Left-breast mammogram, medio-lateral oblique. 35-year-old patient.
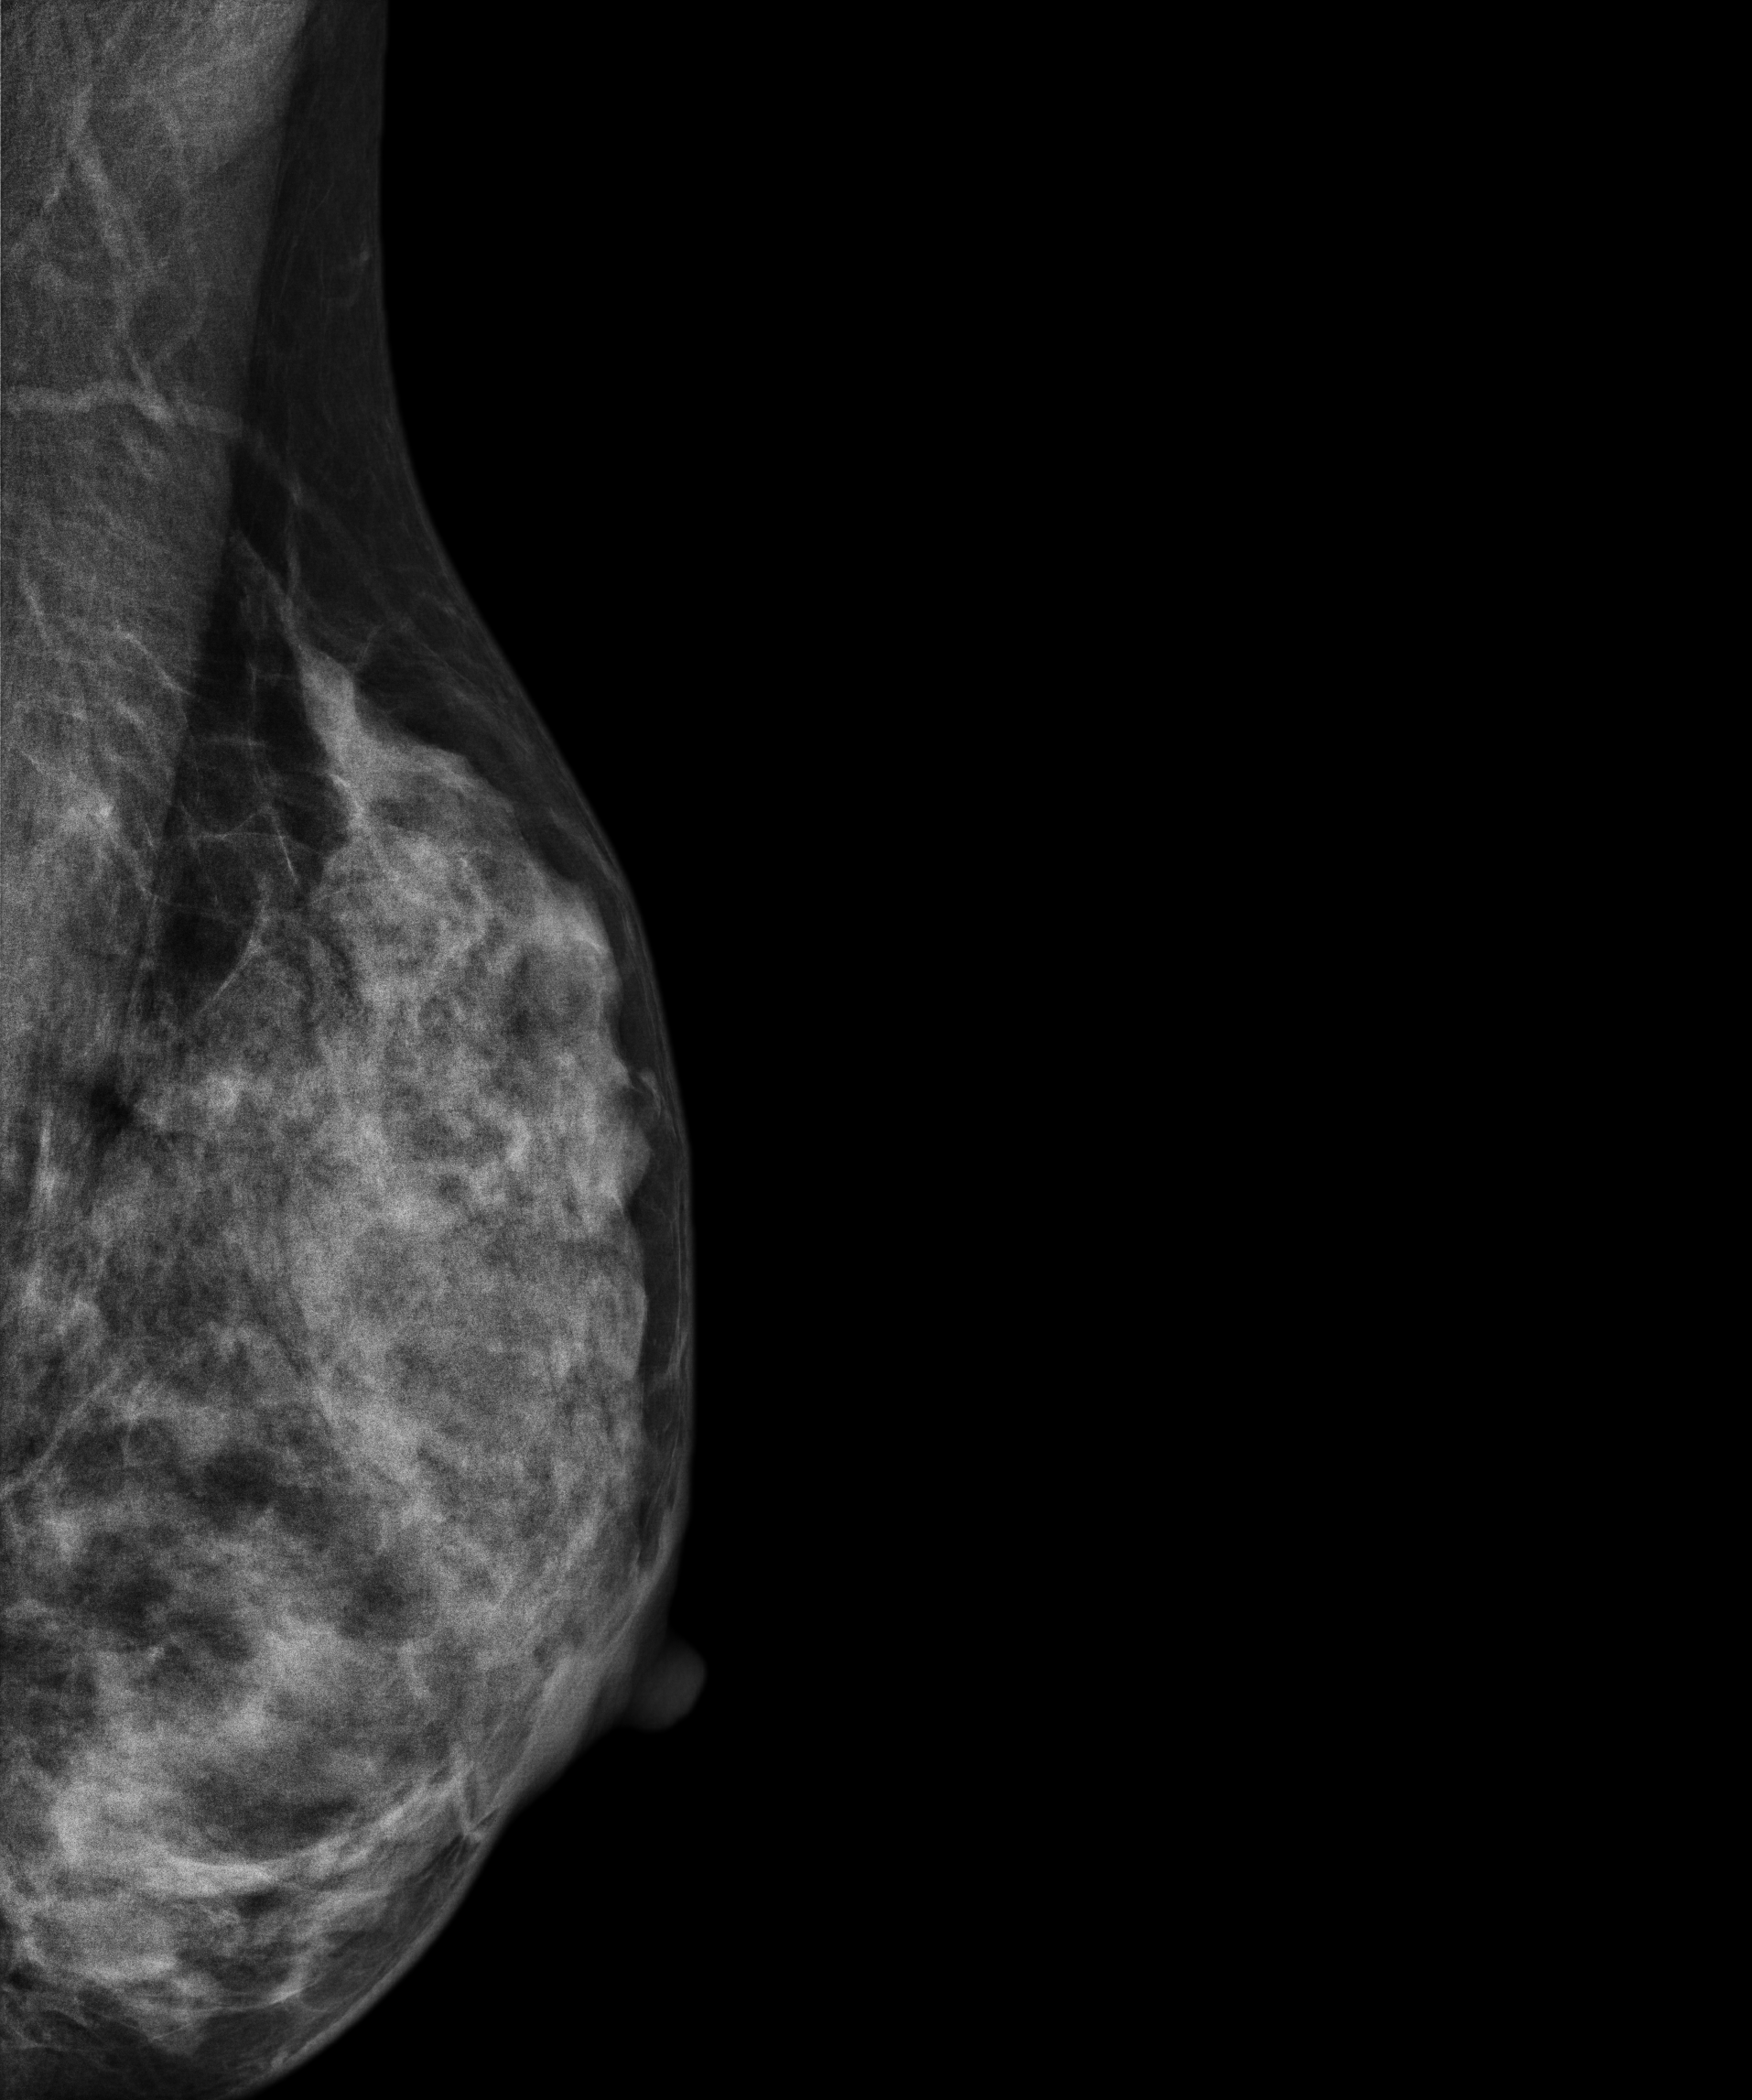
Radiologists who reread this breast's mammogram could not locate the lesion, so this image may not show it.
This breast has a mass, histologically confirmed benign.